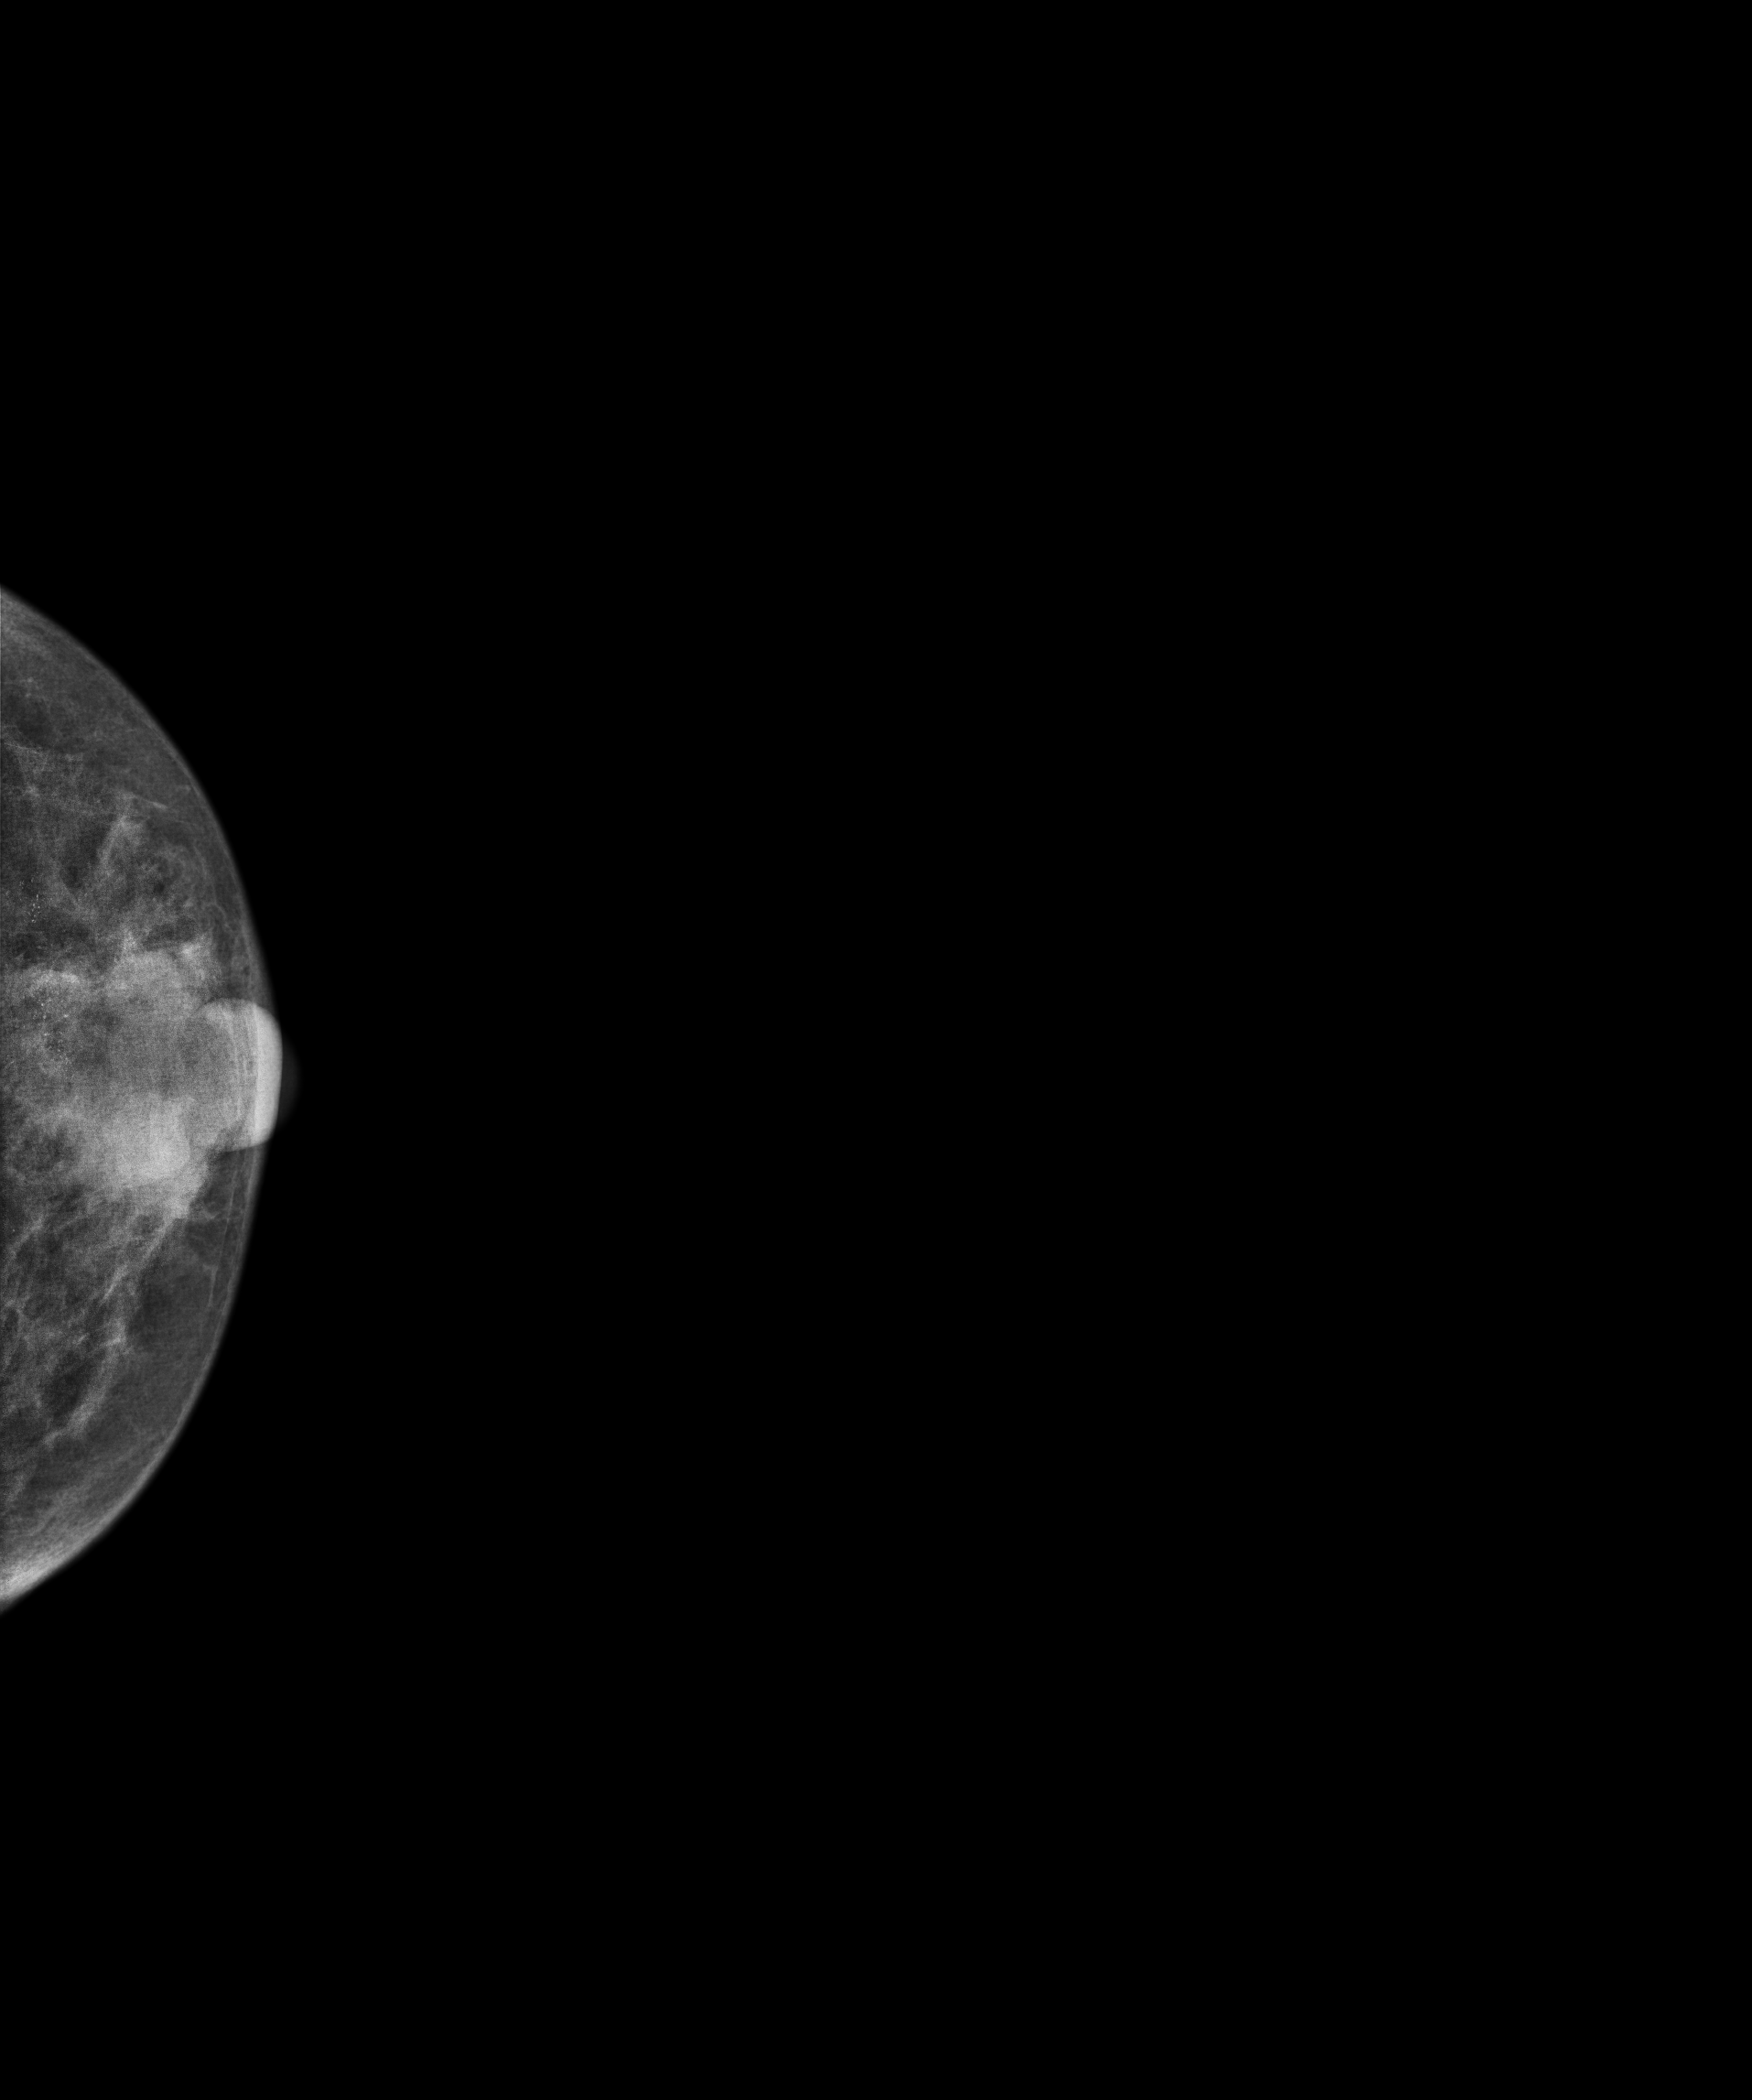
Digital mammography. Left breast, CC projection. 58 y/o patient.
This breast has calcifications, biopsy-confirmed malignant.